Mammogram, left breast, medio-lateral oblique view. 53-year-old patient.
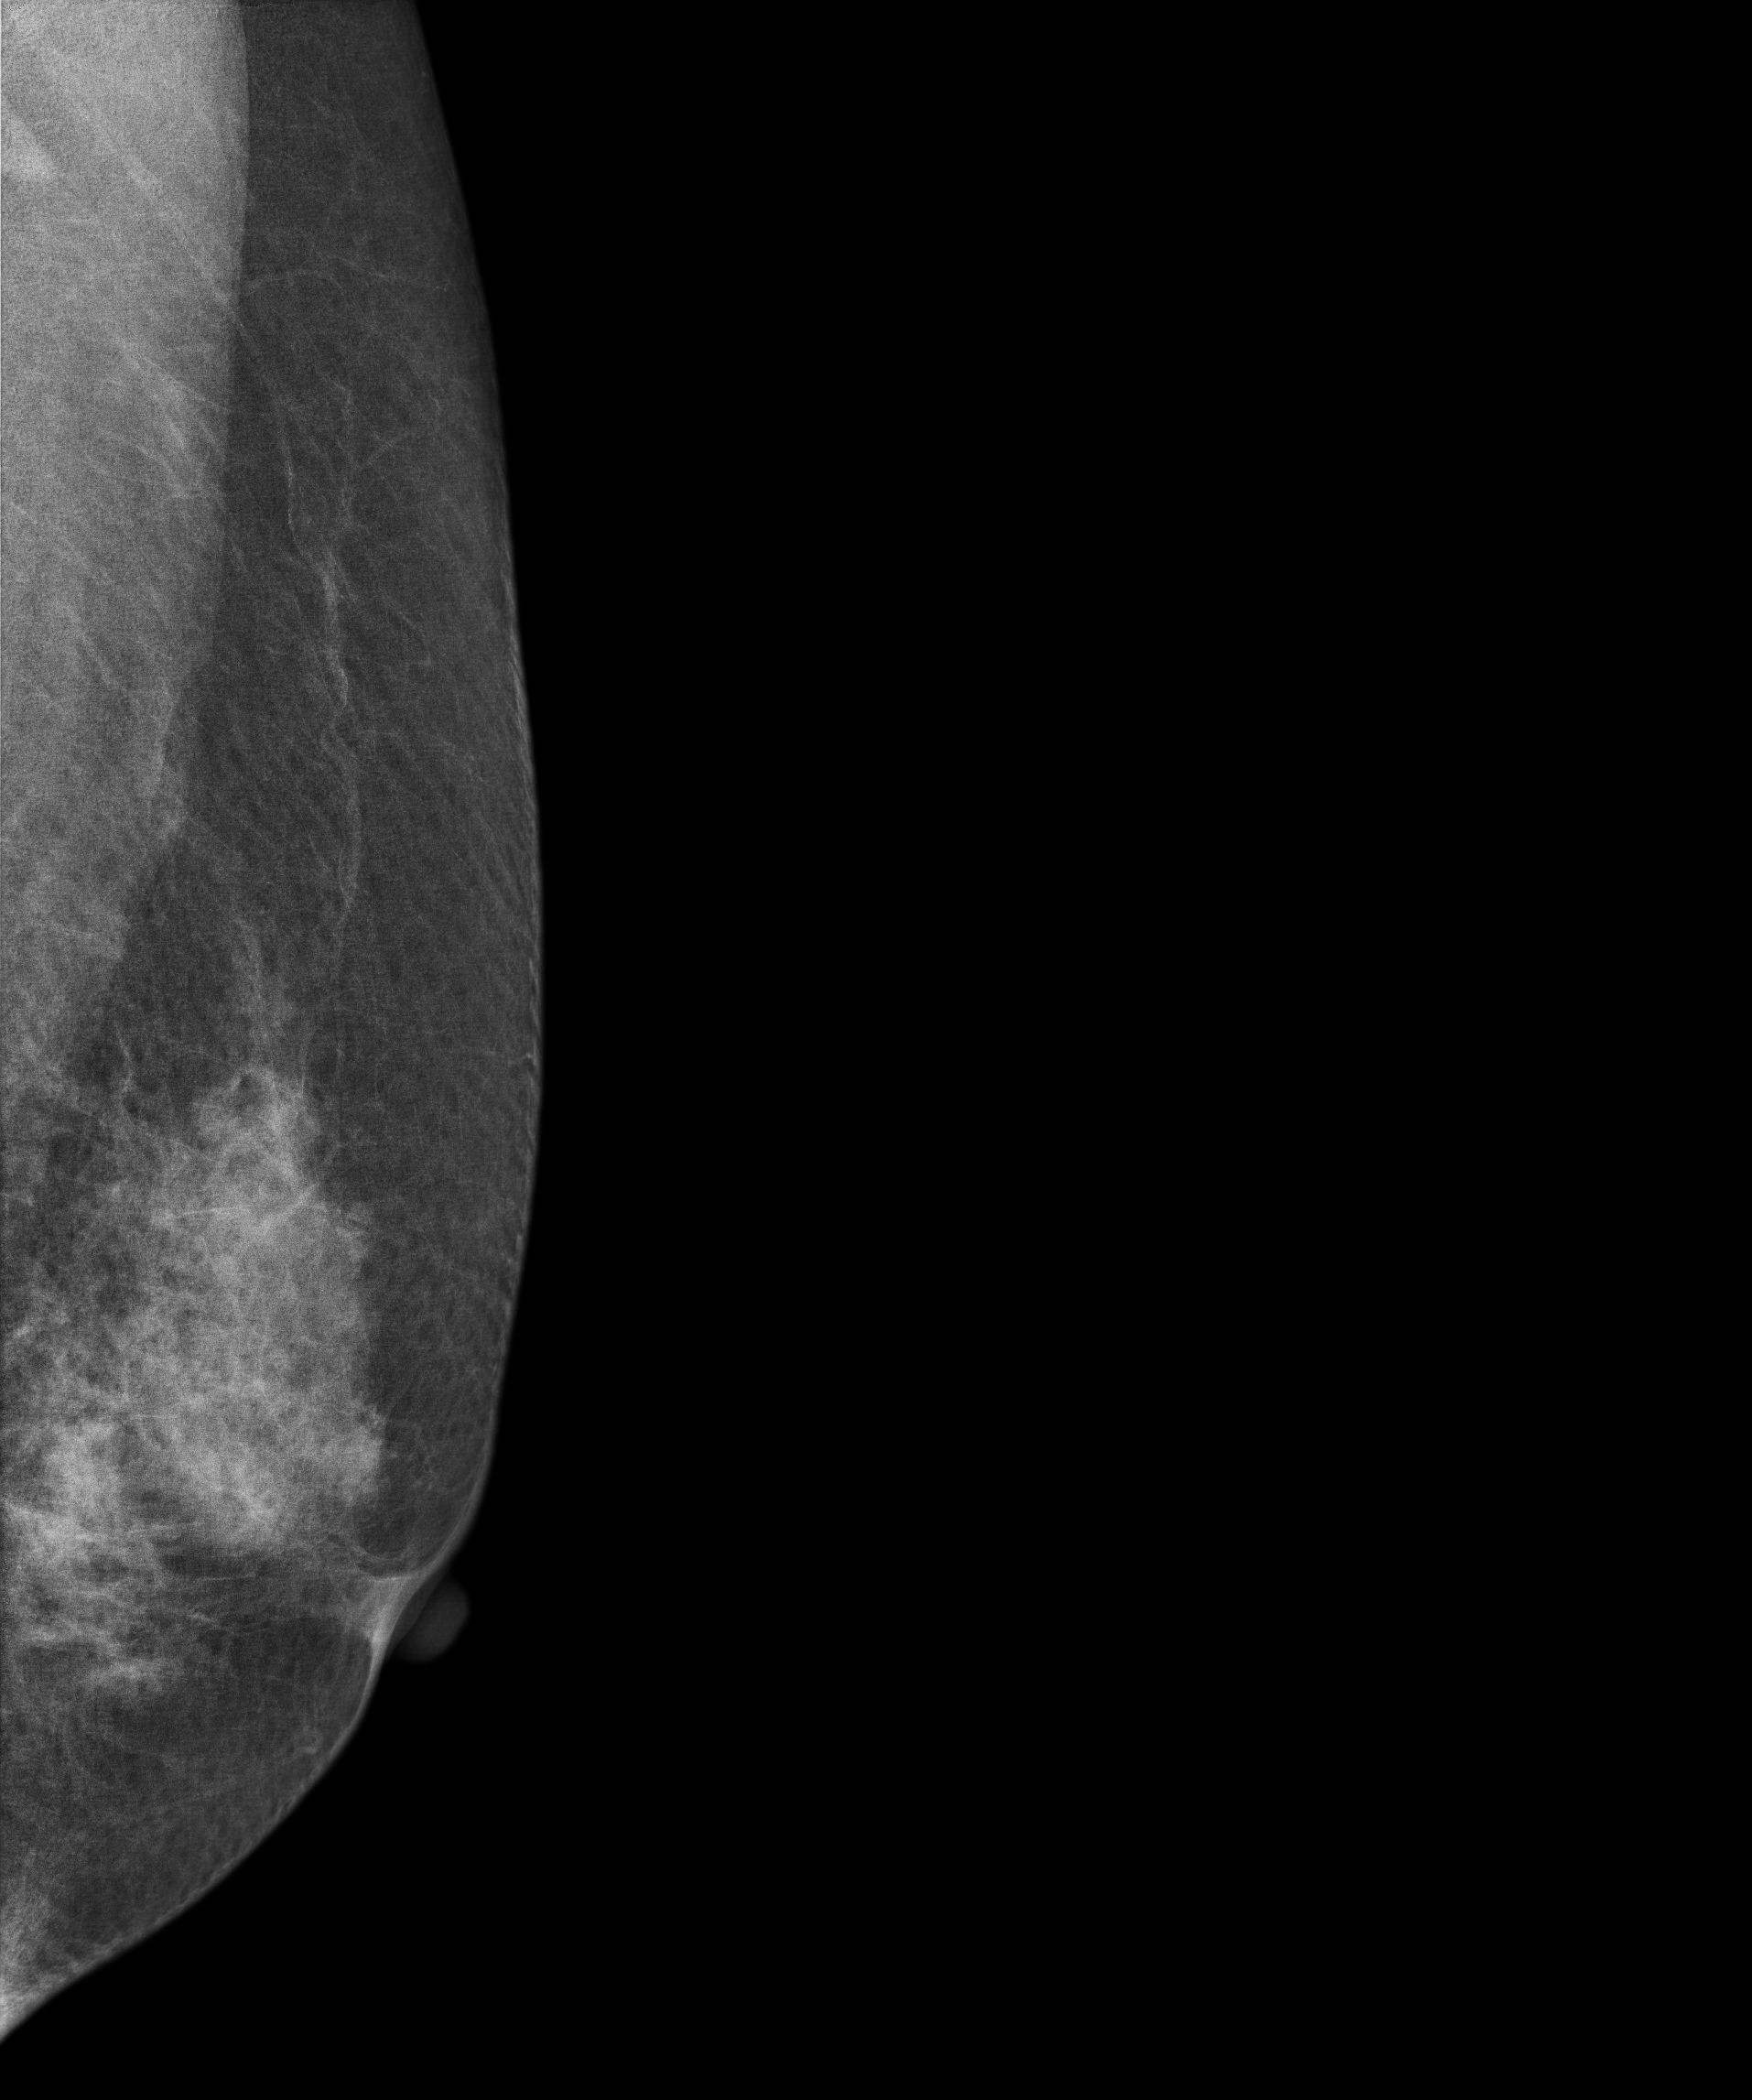
Contralateral breast — no documented abnormality on this side.